Mammogram, left breast, CC view. Patient age 33.
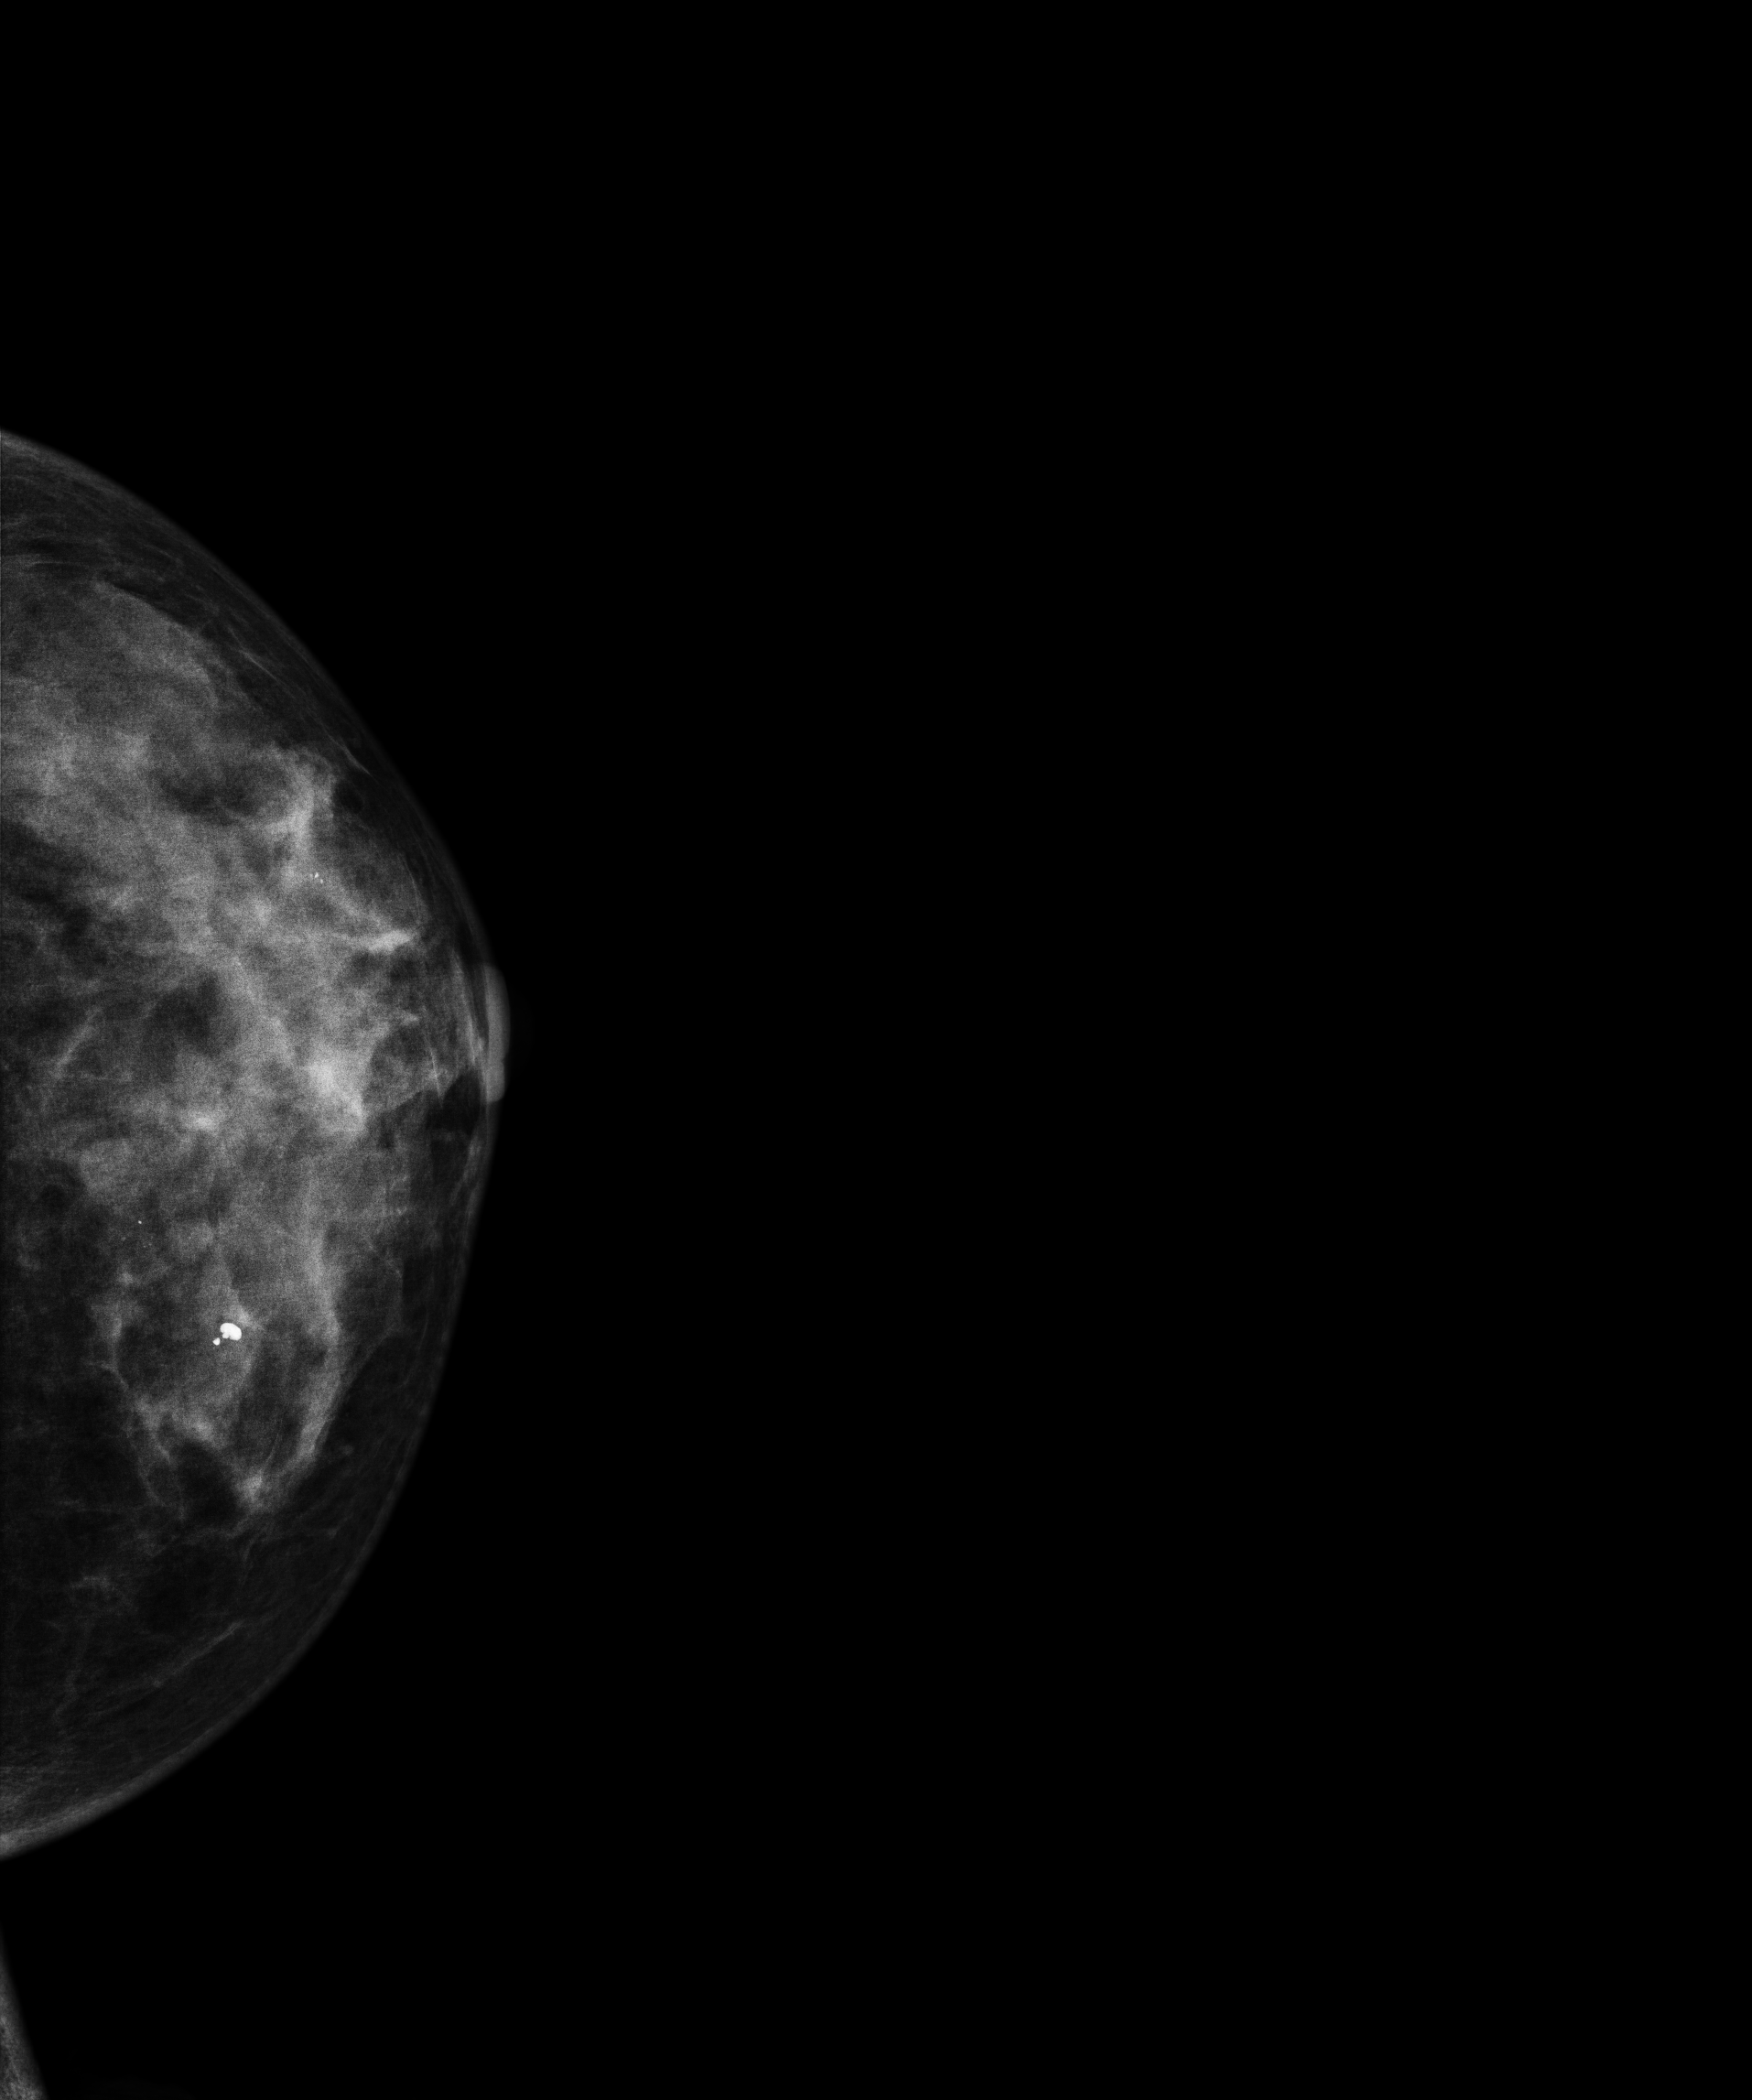
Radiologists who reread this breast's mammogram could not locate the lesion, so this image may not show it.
This breast has a mass and calcifications, biopsy-proven benign.